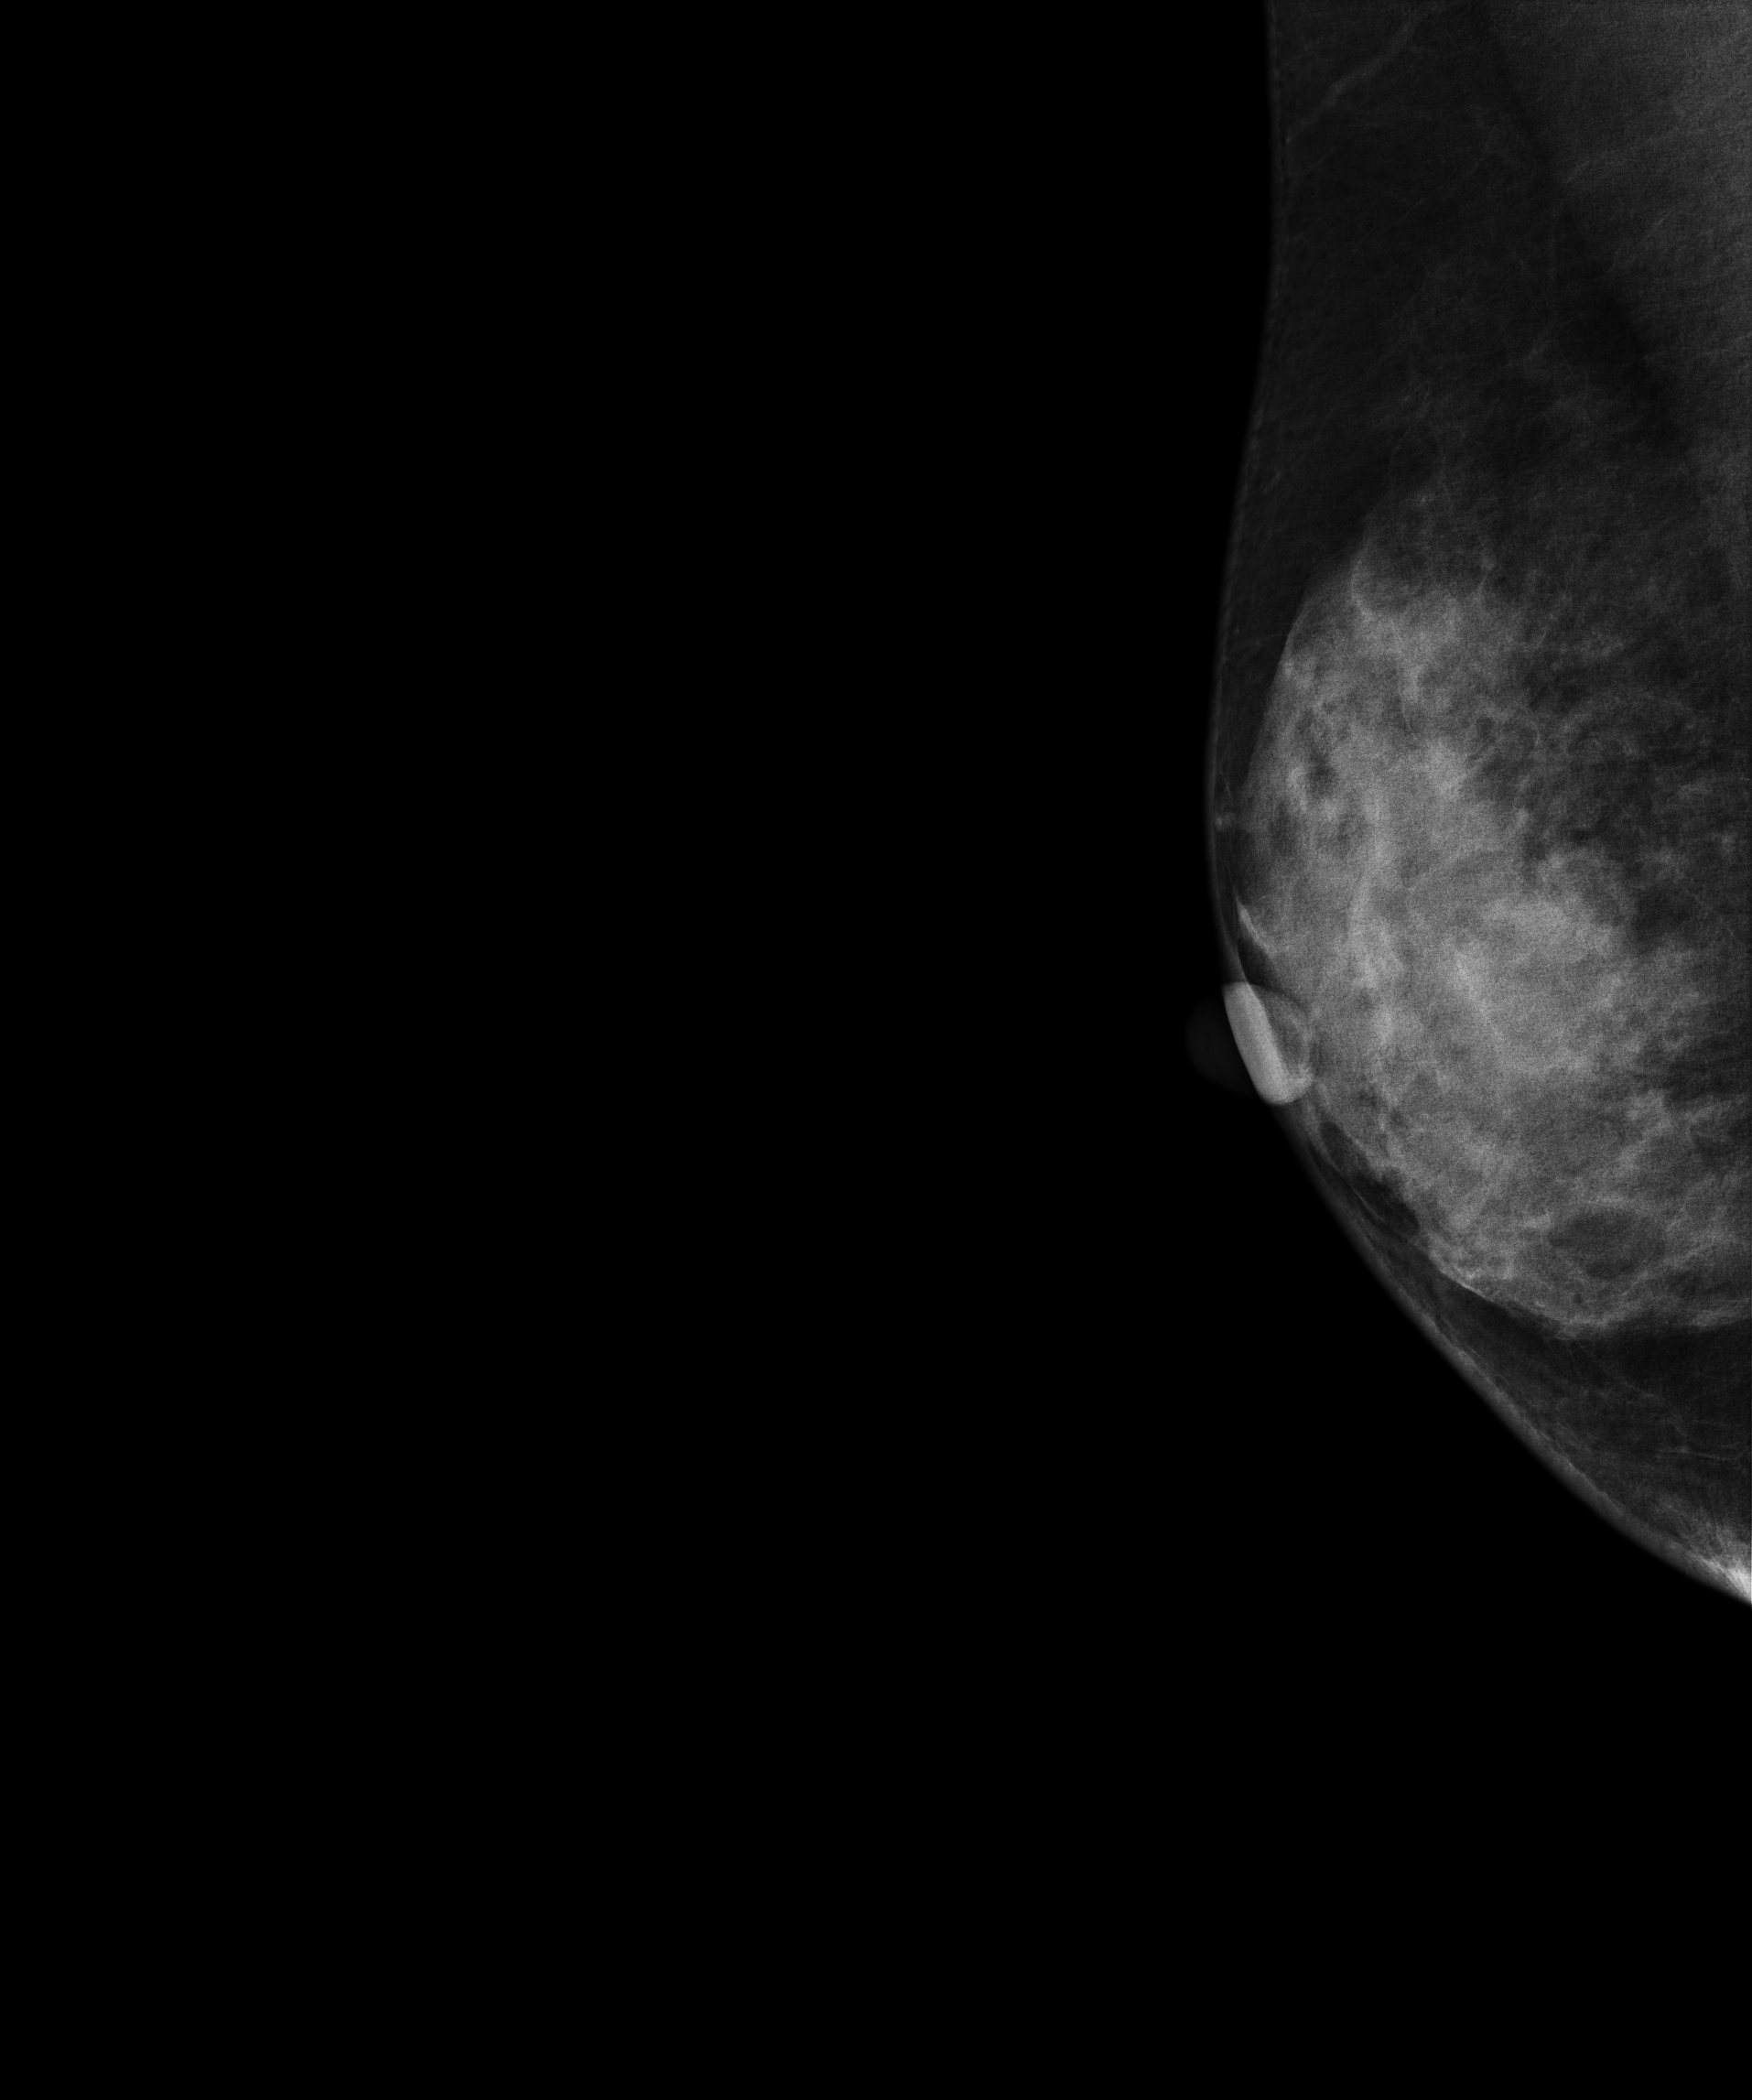
Mammogram, right breast, medio-lateral oblique view. 42-year-old patient.
Contralateral breast — no documented abnormality on this side.